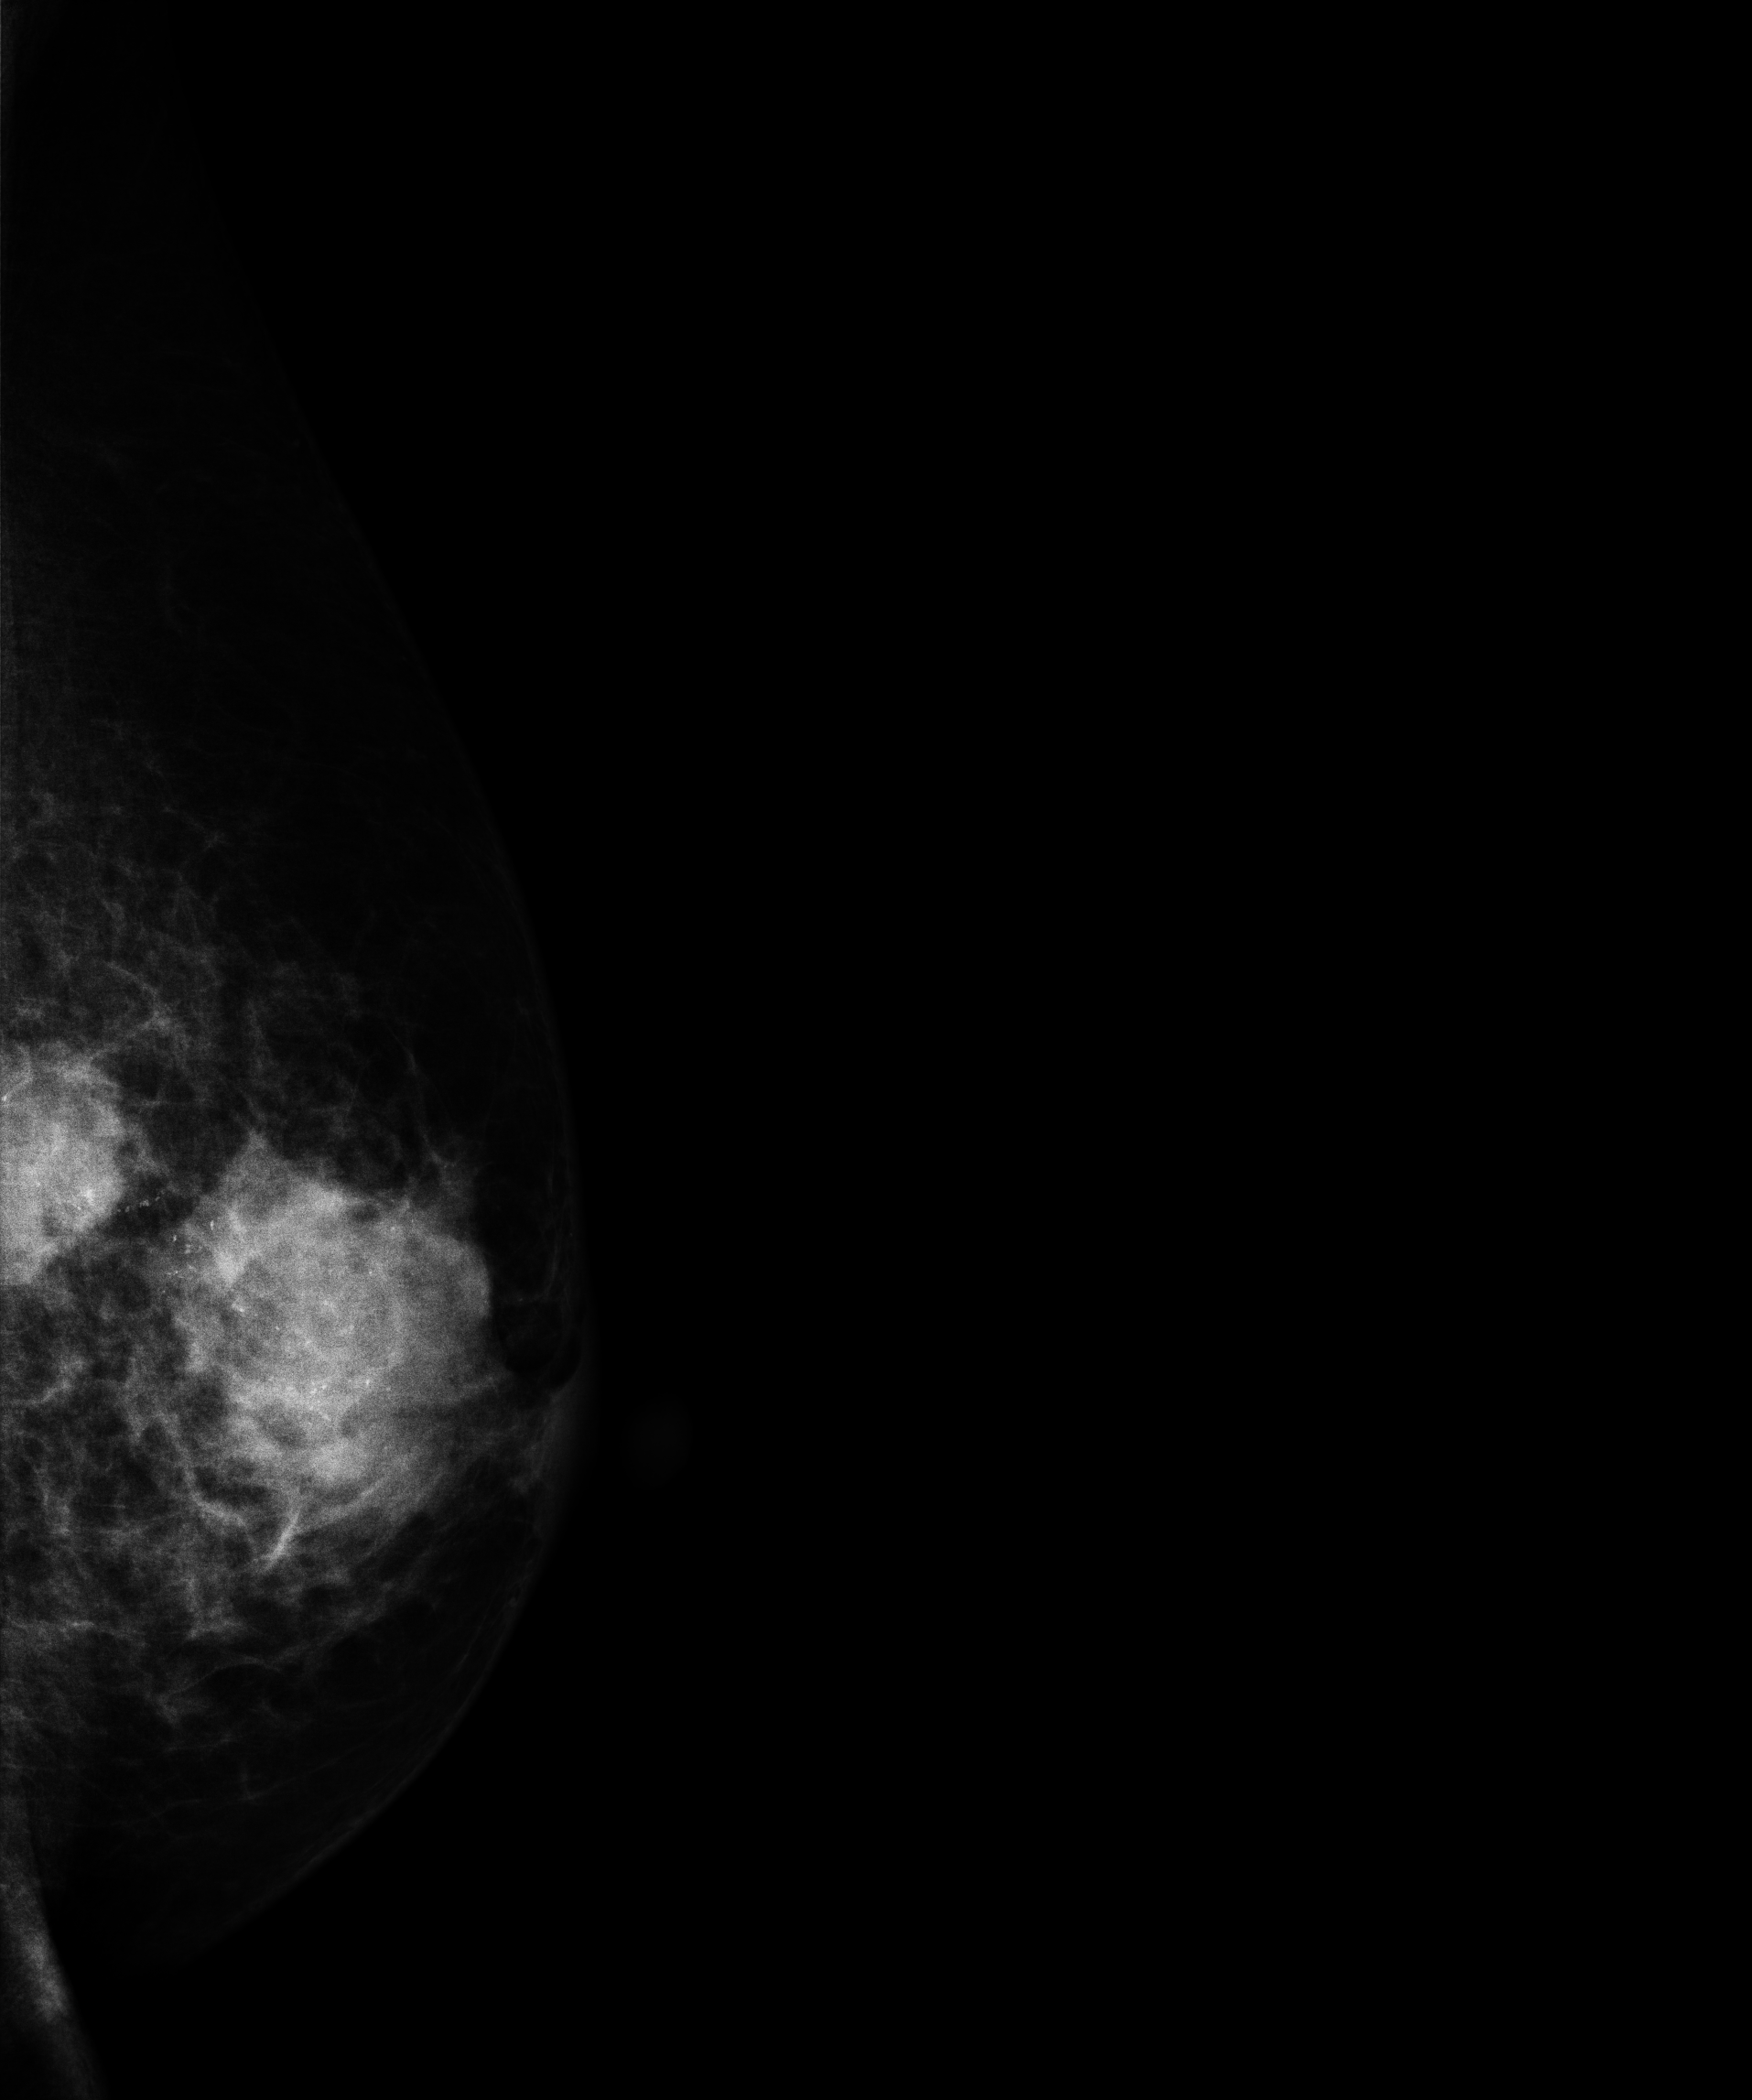
Medio-lateral oblique mammogram of the left breast. Patient age 74.
This breast has a mass and calcifications, pathology-confirmed malignant. Molecular subtype: HER2-enriched.